Digital mammography. Left breast, CC projection. Patient age 62.
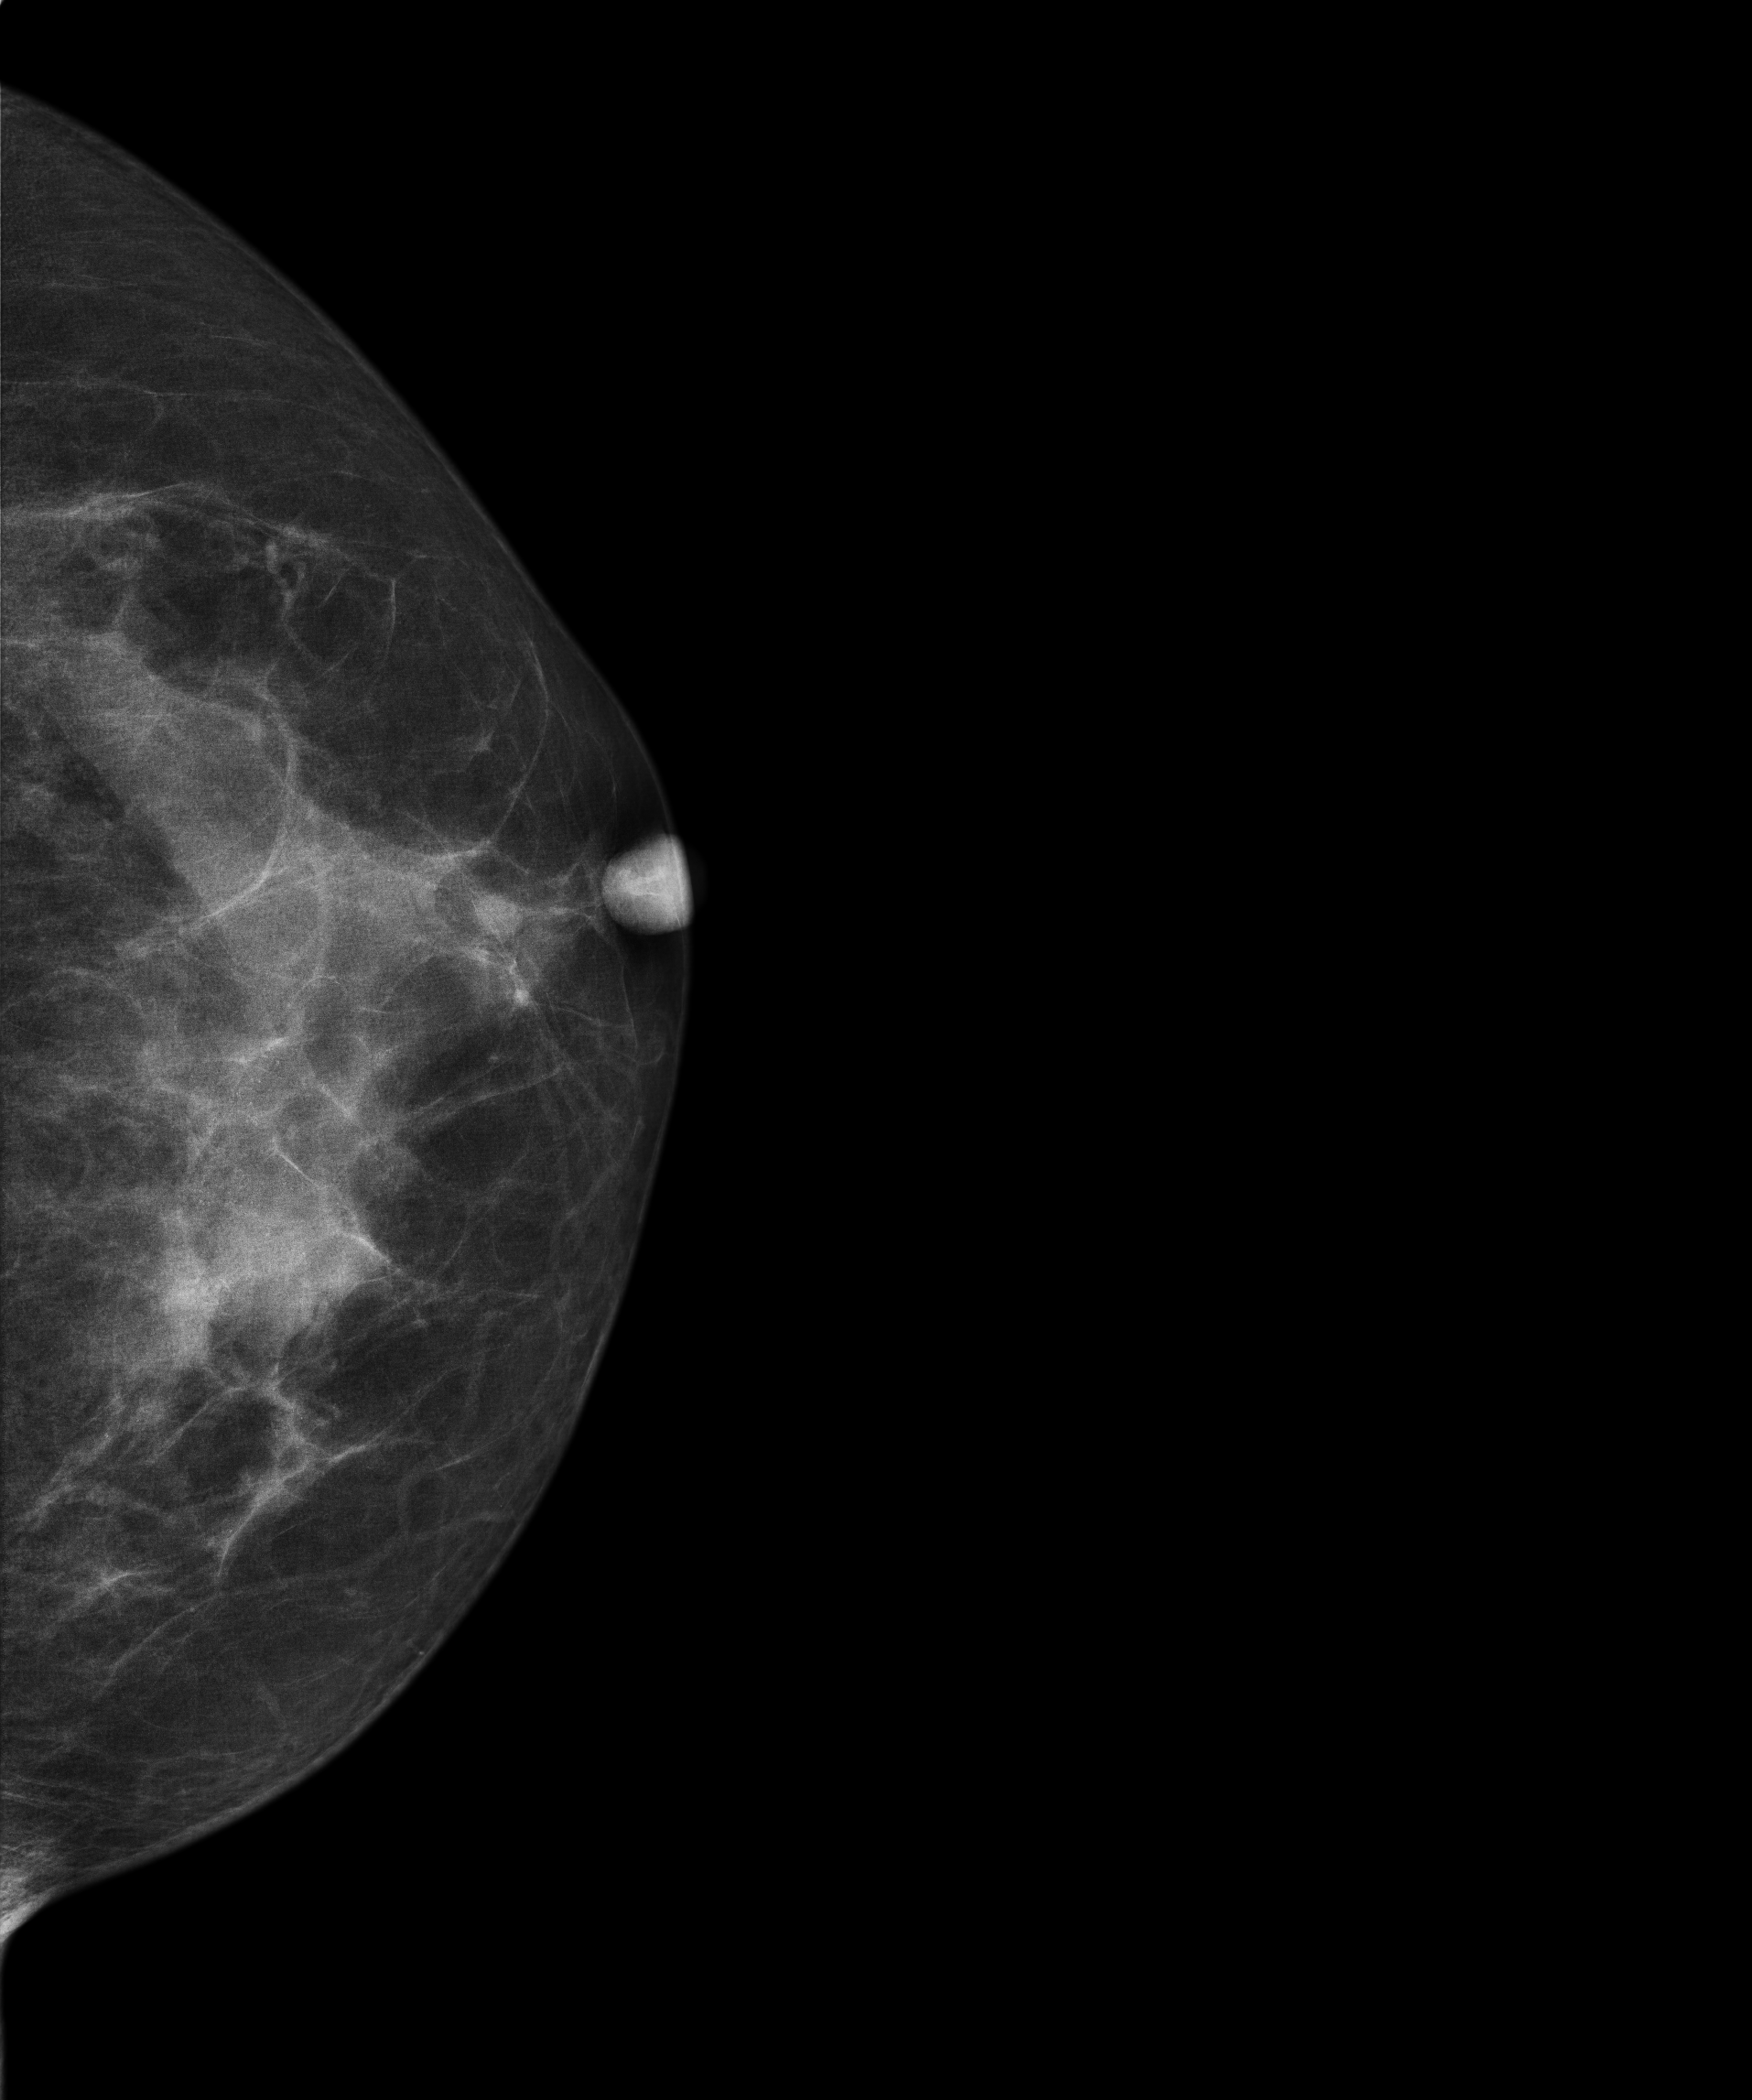
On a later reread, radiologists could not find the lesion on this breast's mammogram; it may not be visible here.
This breast has a mass, biopsy-confirmed malignant. Molecular subtype: luminal A.